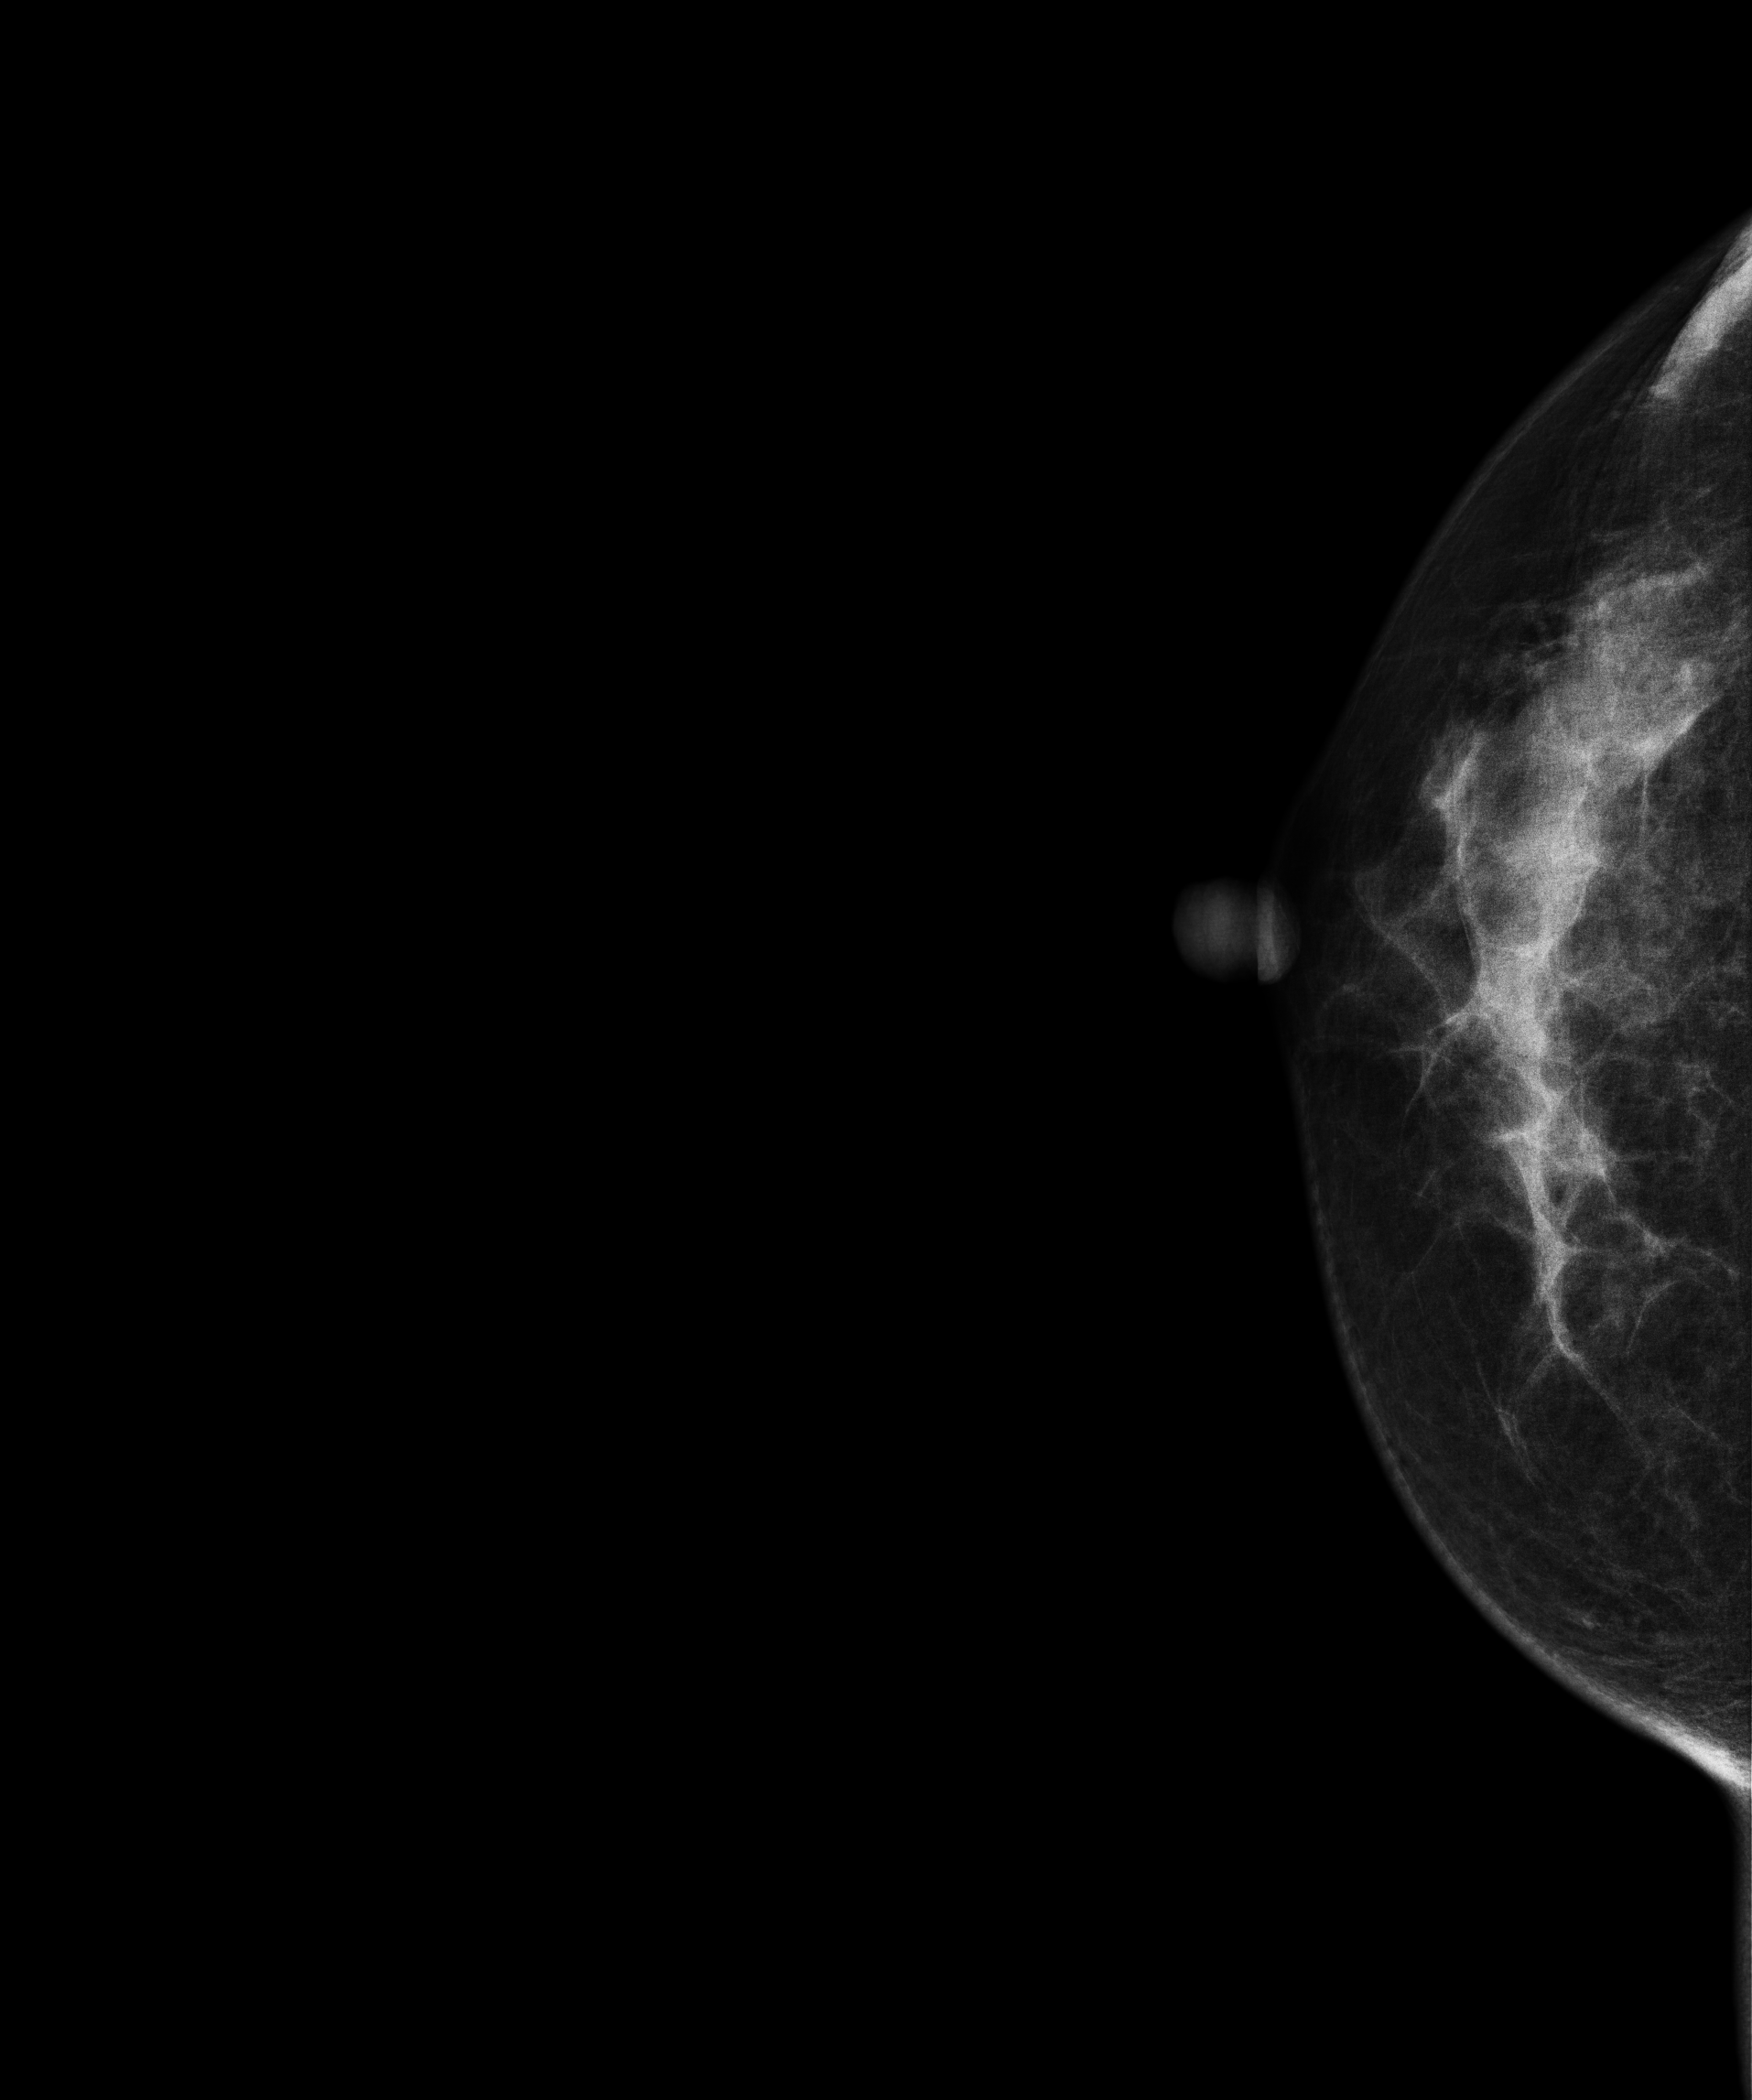
Mammogram — right CC. 43-year-old patient.
Contralateral breast — no documented abnormality on this side.